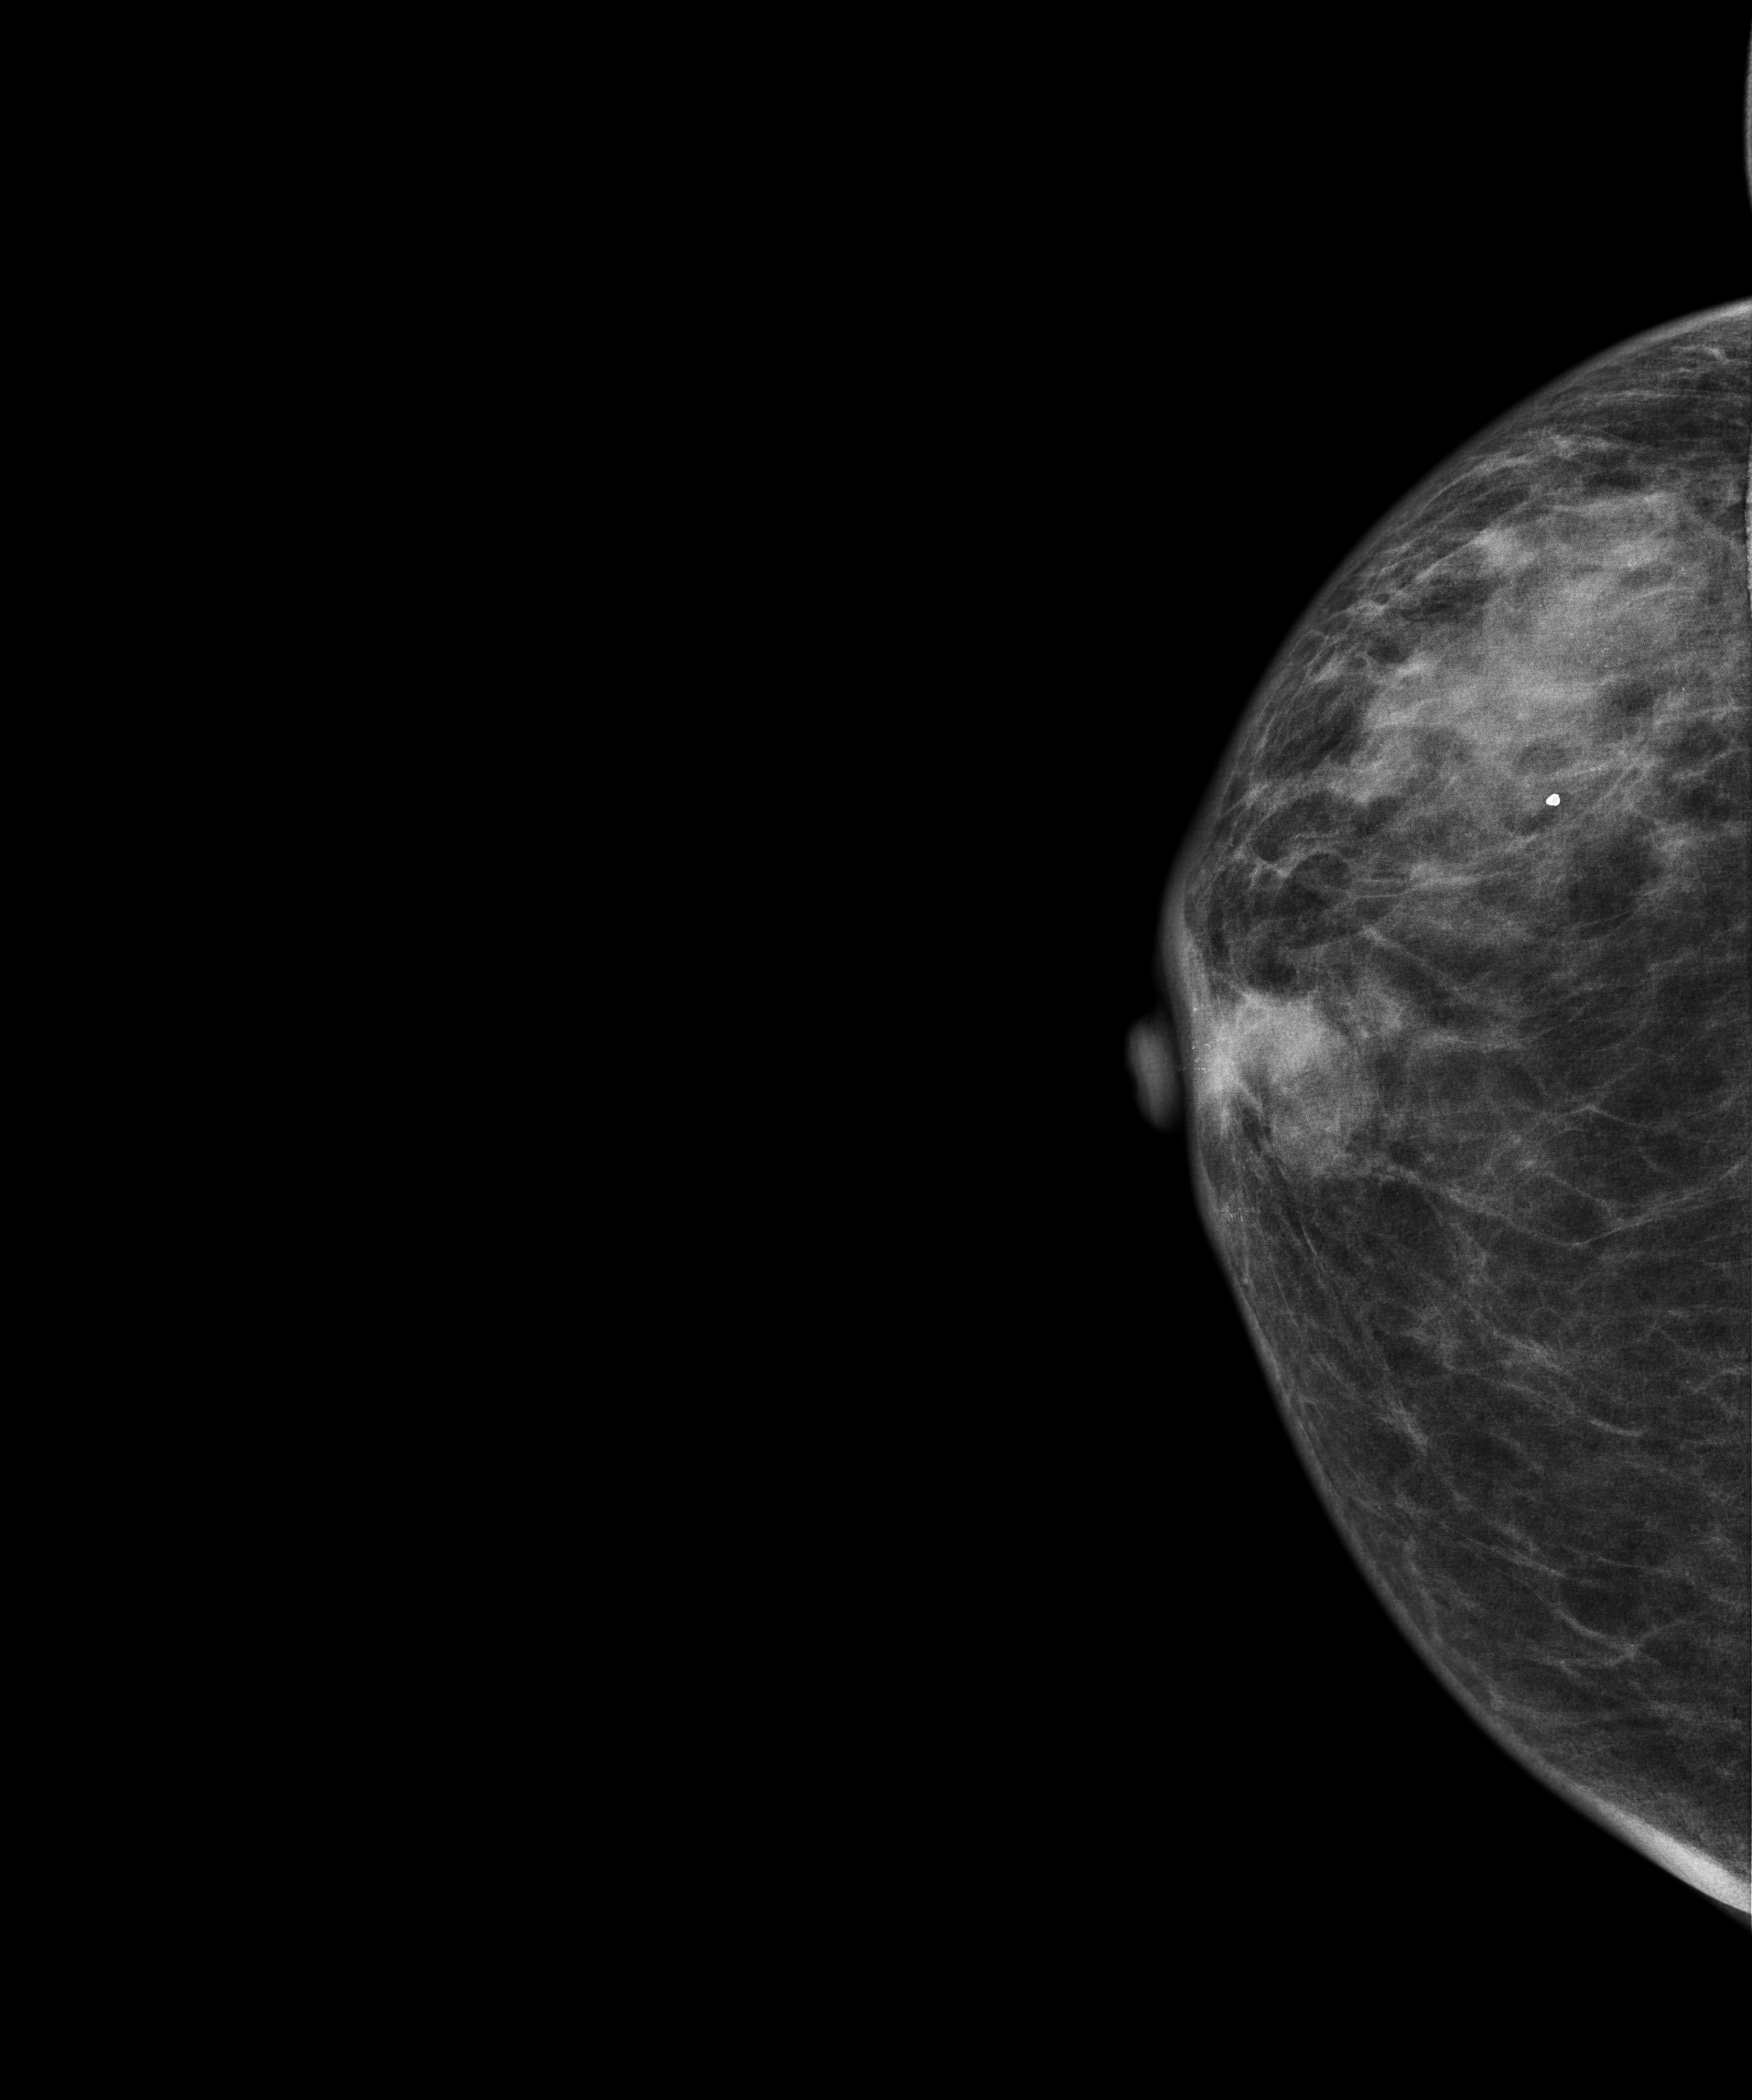
Mammogram, right breast, CC view. 59-year-old patient.
This breast has a mass and calcifications, pathology-confirmed malignant. Molecular subtype: luminal B.